Left-breast mammogram, cranio-caudal. 49 y/o patient.
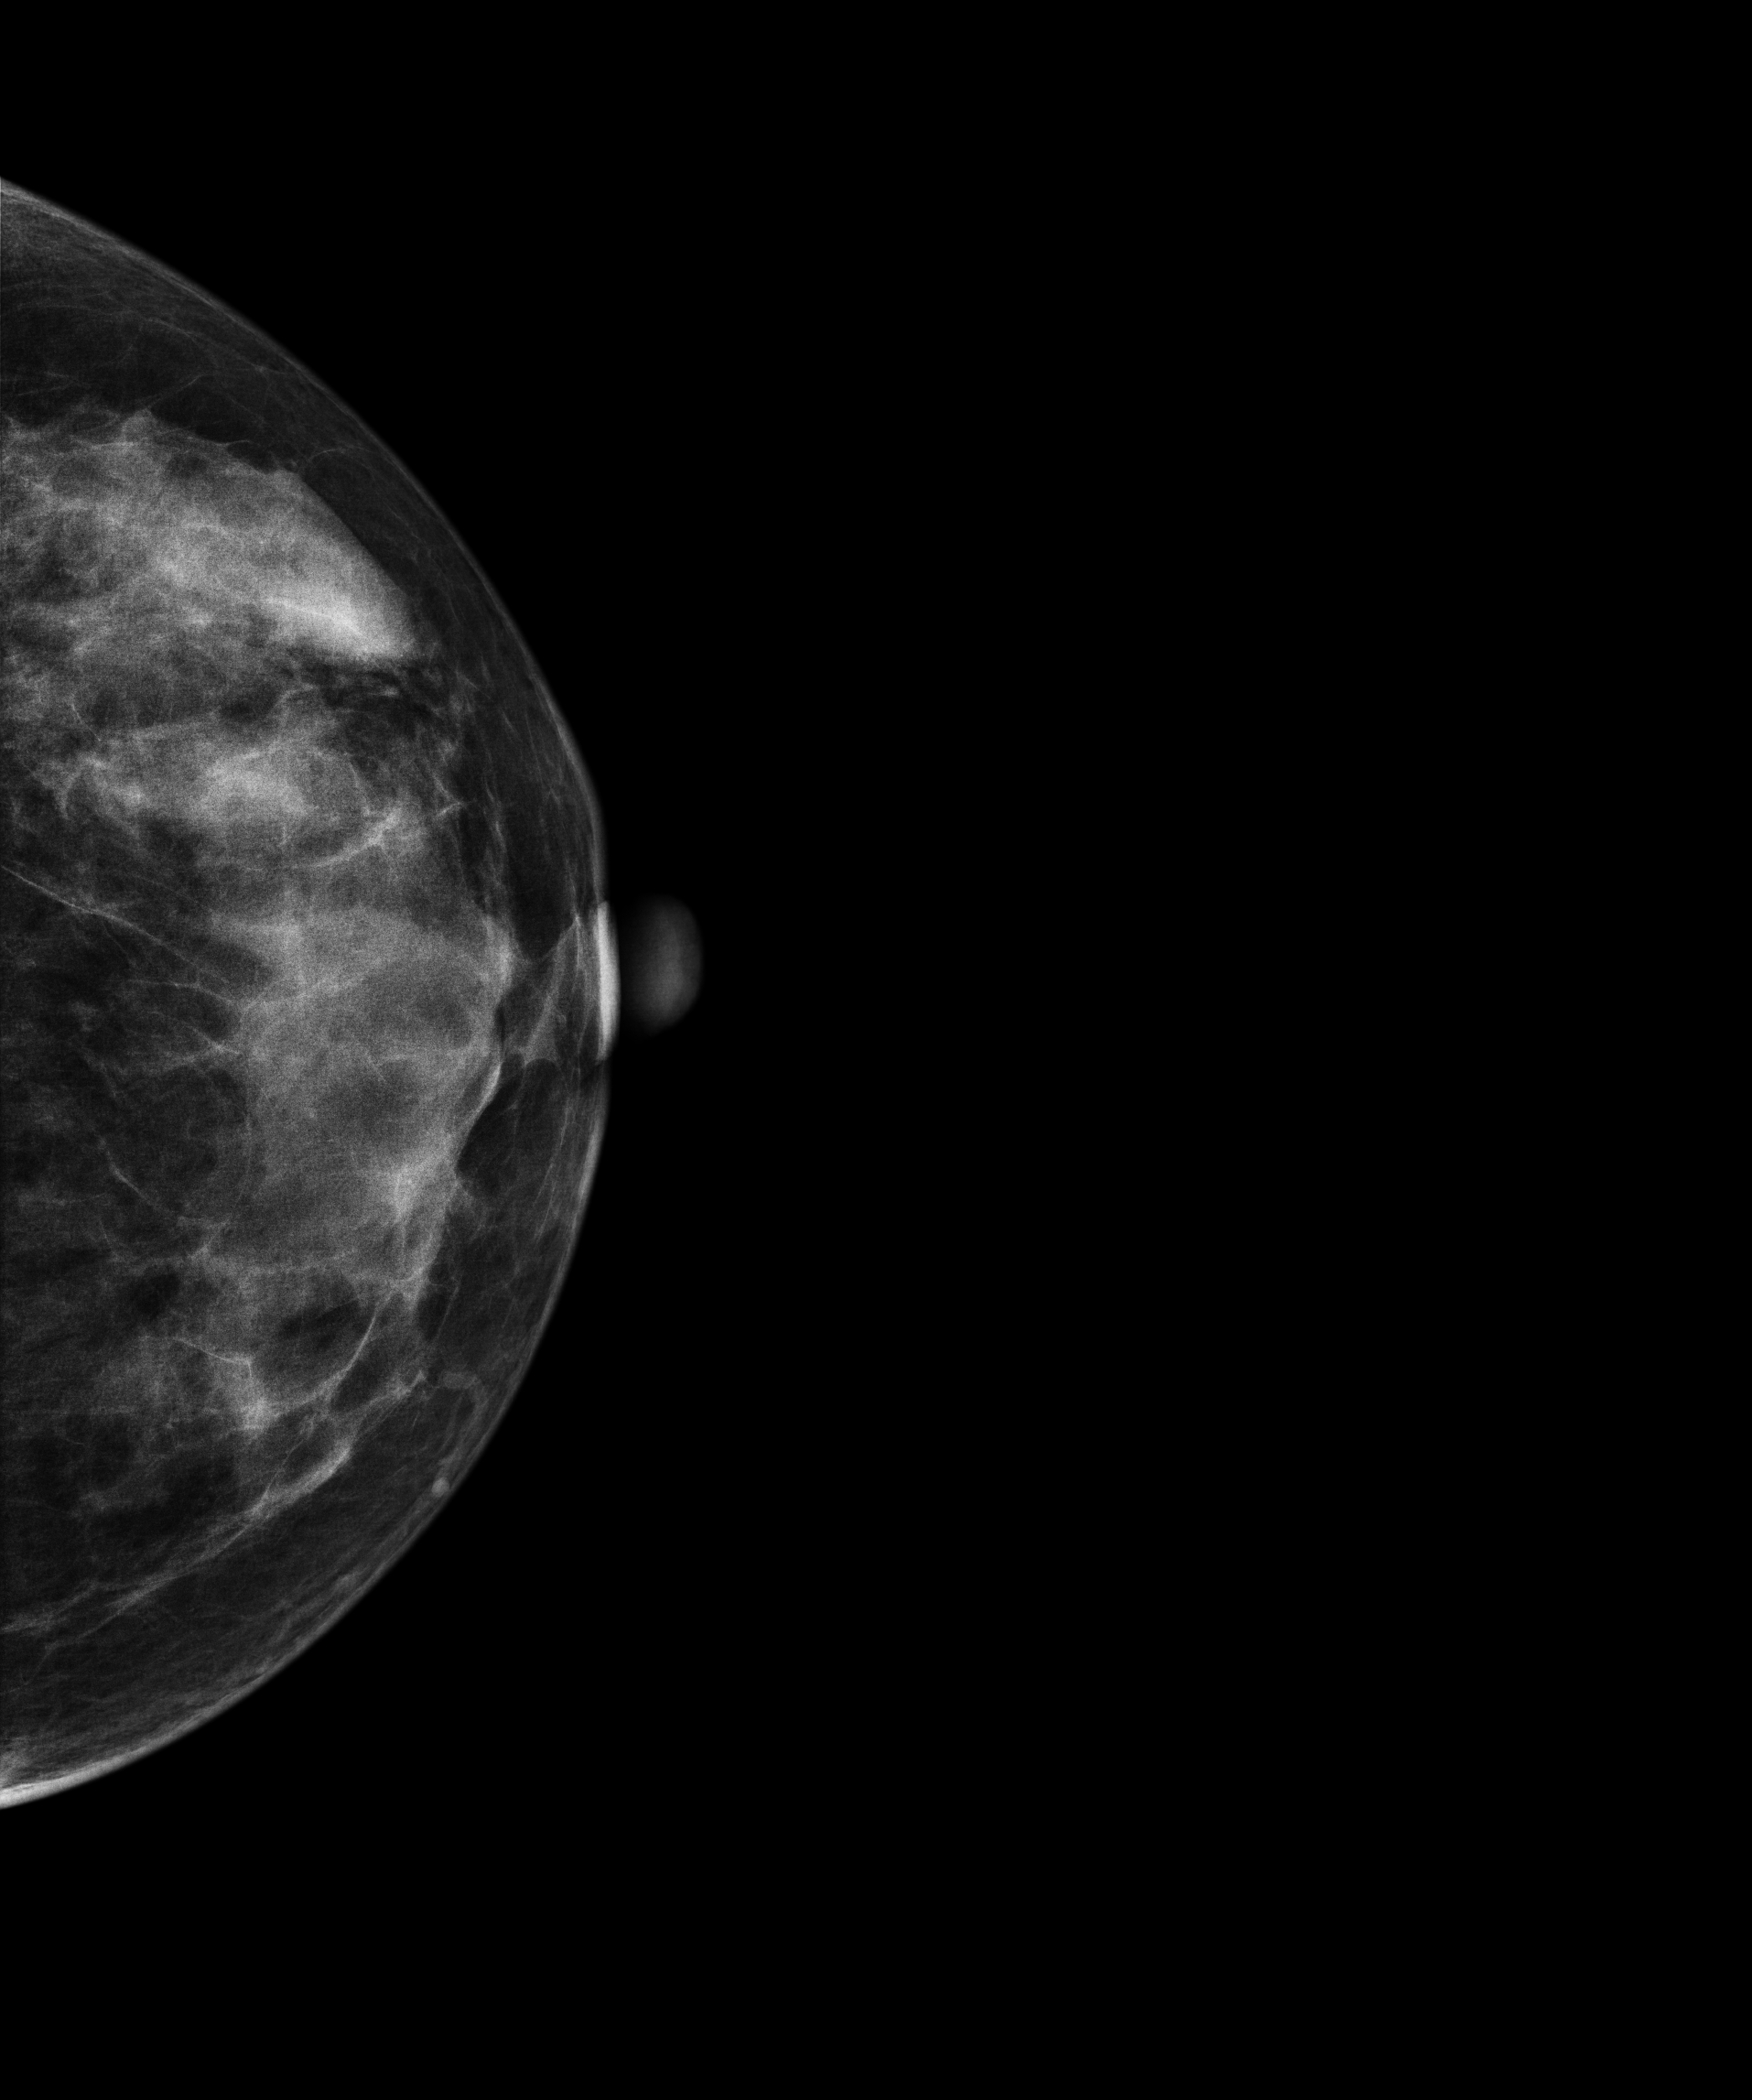
Contralateral breast — no documented abnormality on this side.